Medio-lateral oblique mammogram of the right breast. 49 y/o patient.
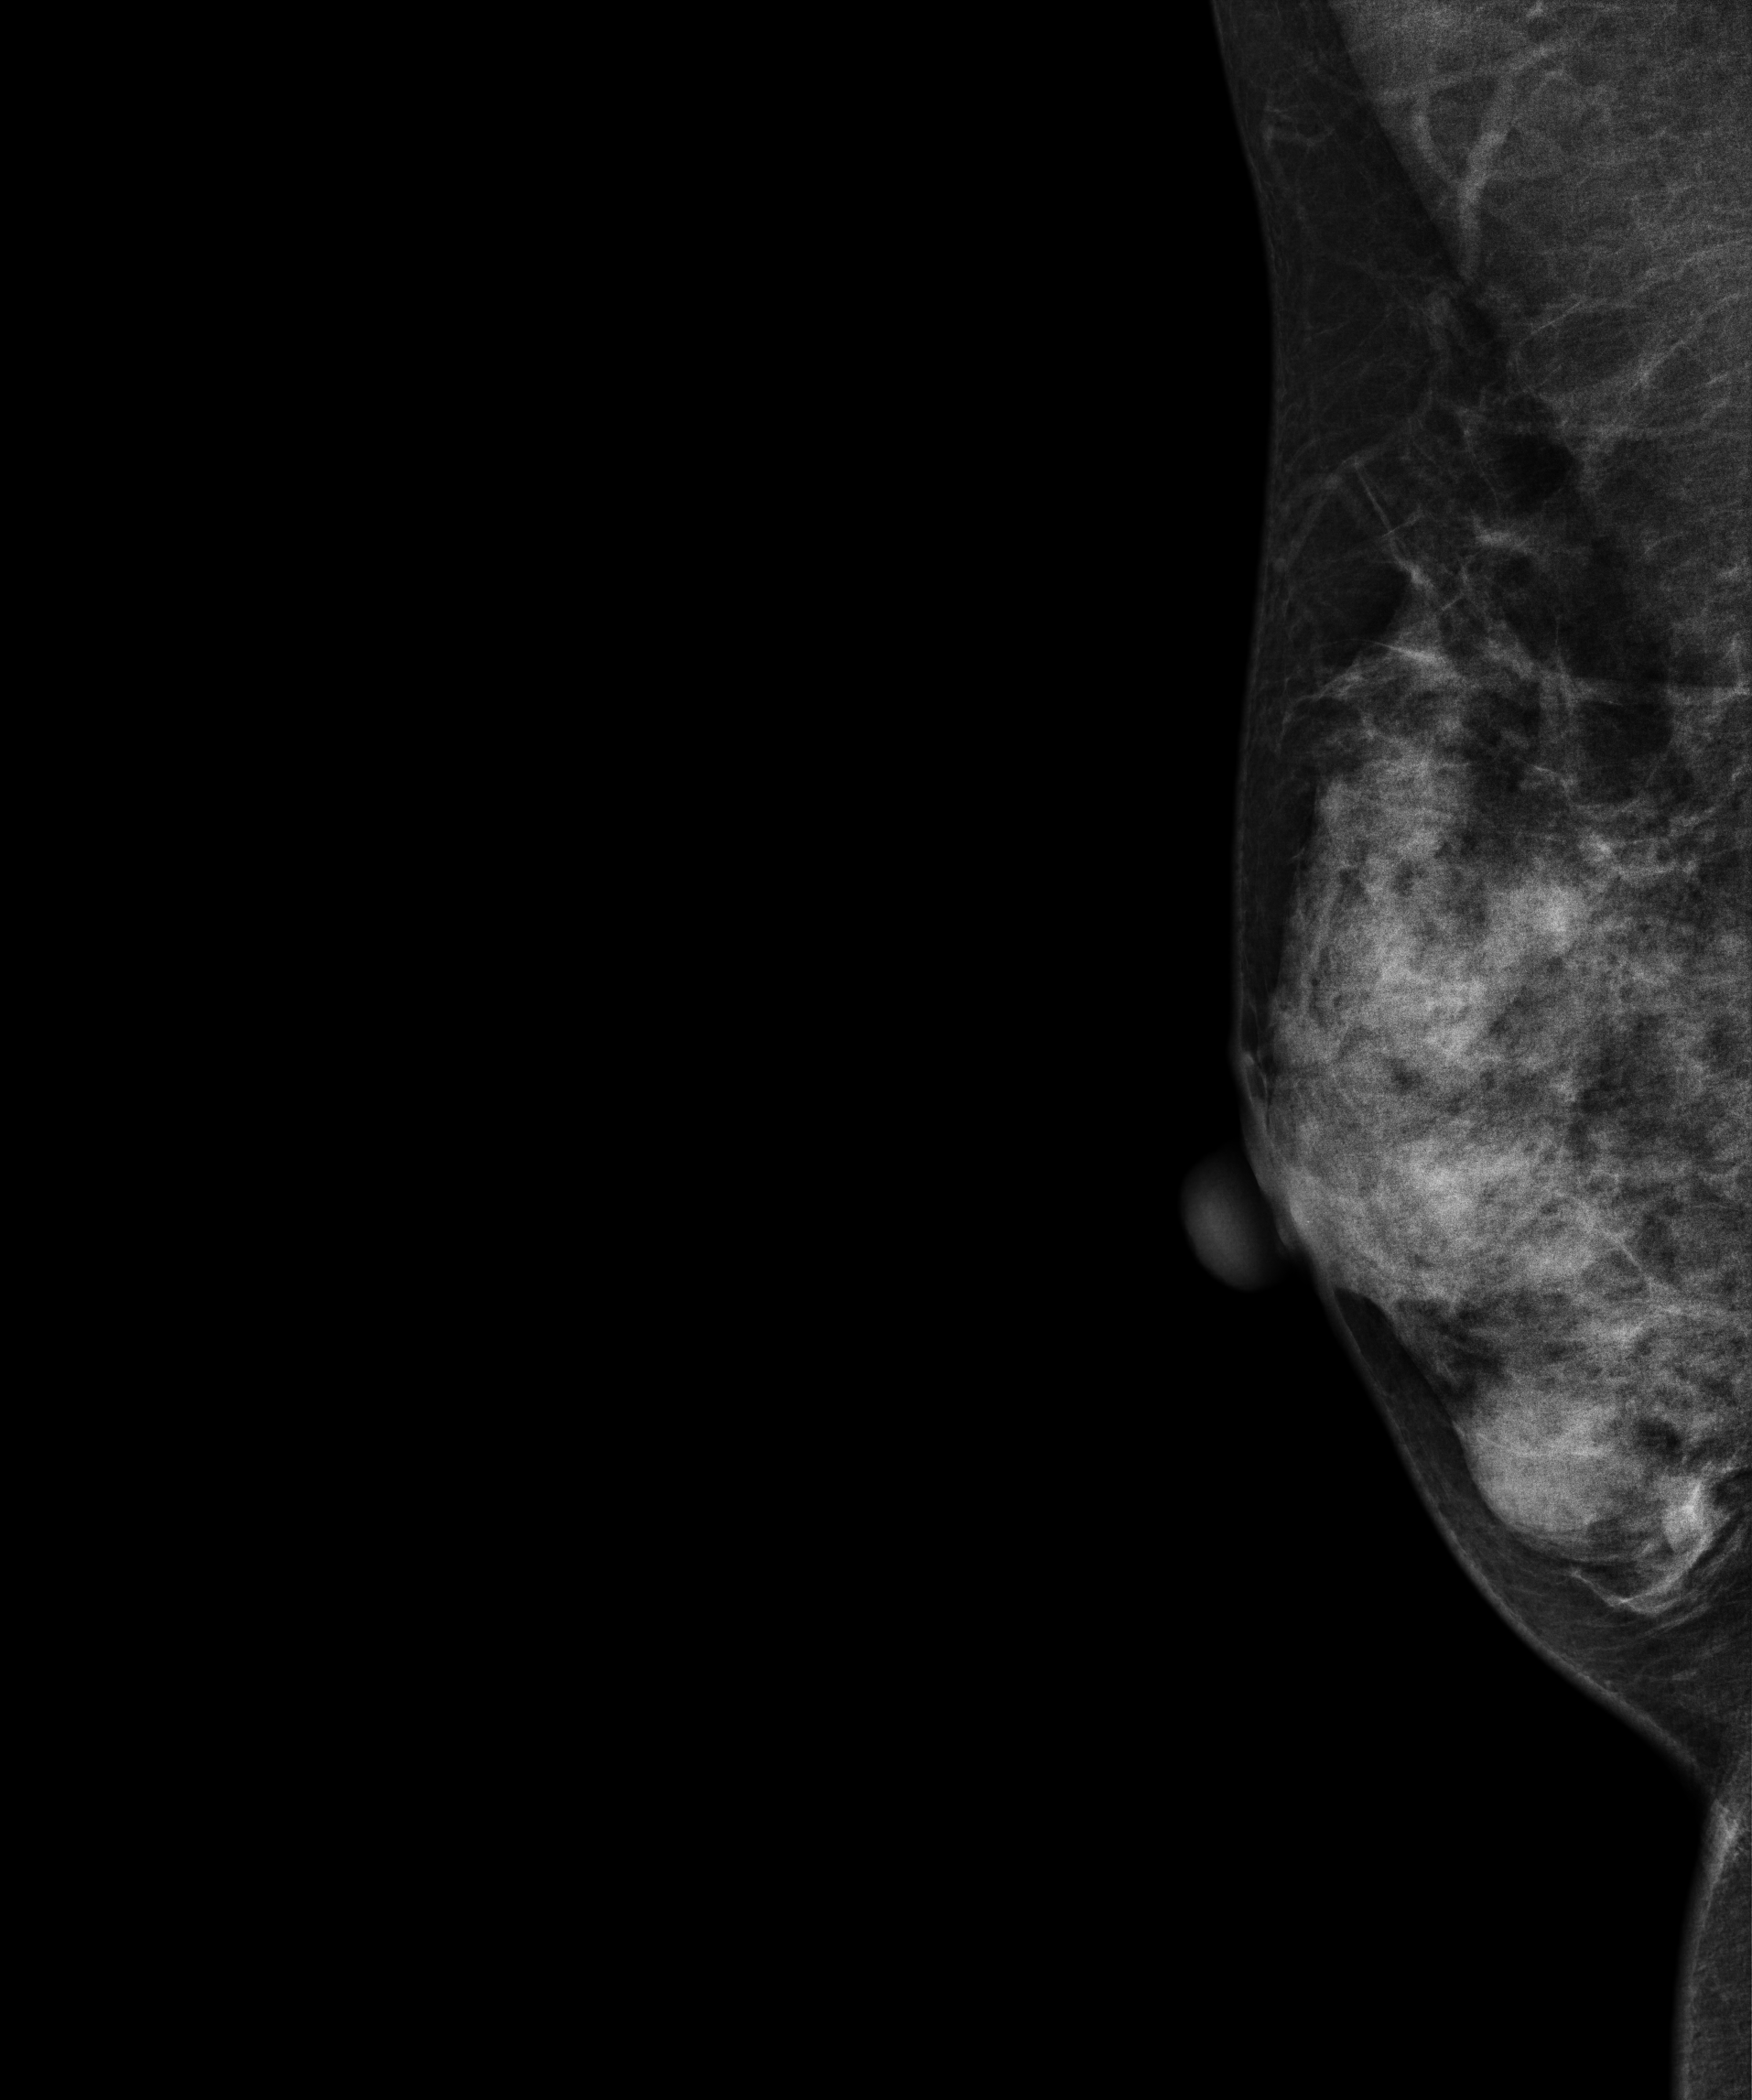
Contralateral breast — no documented abnormality on this side.